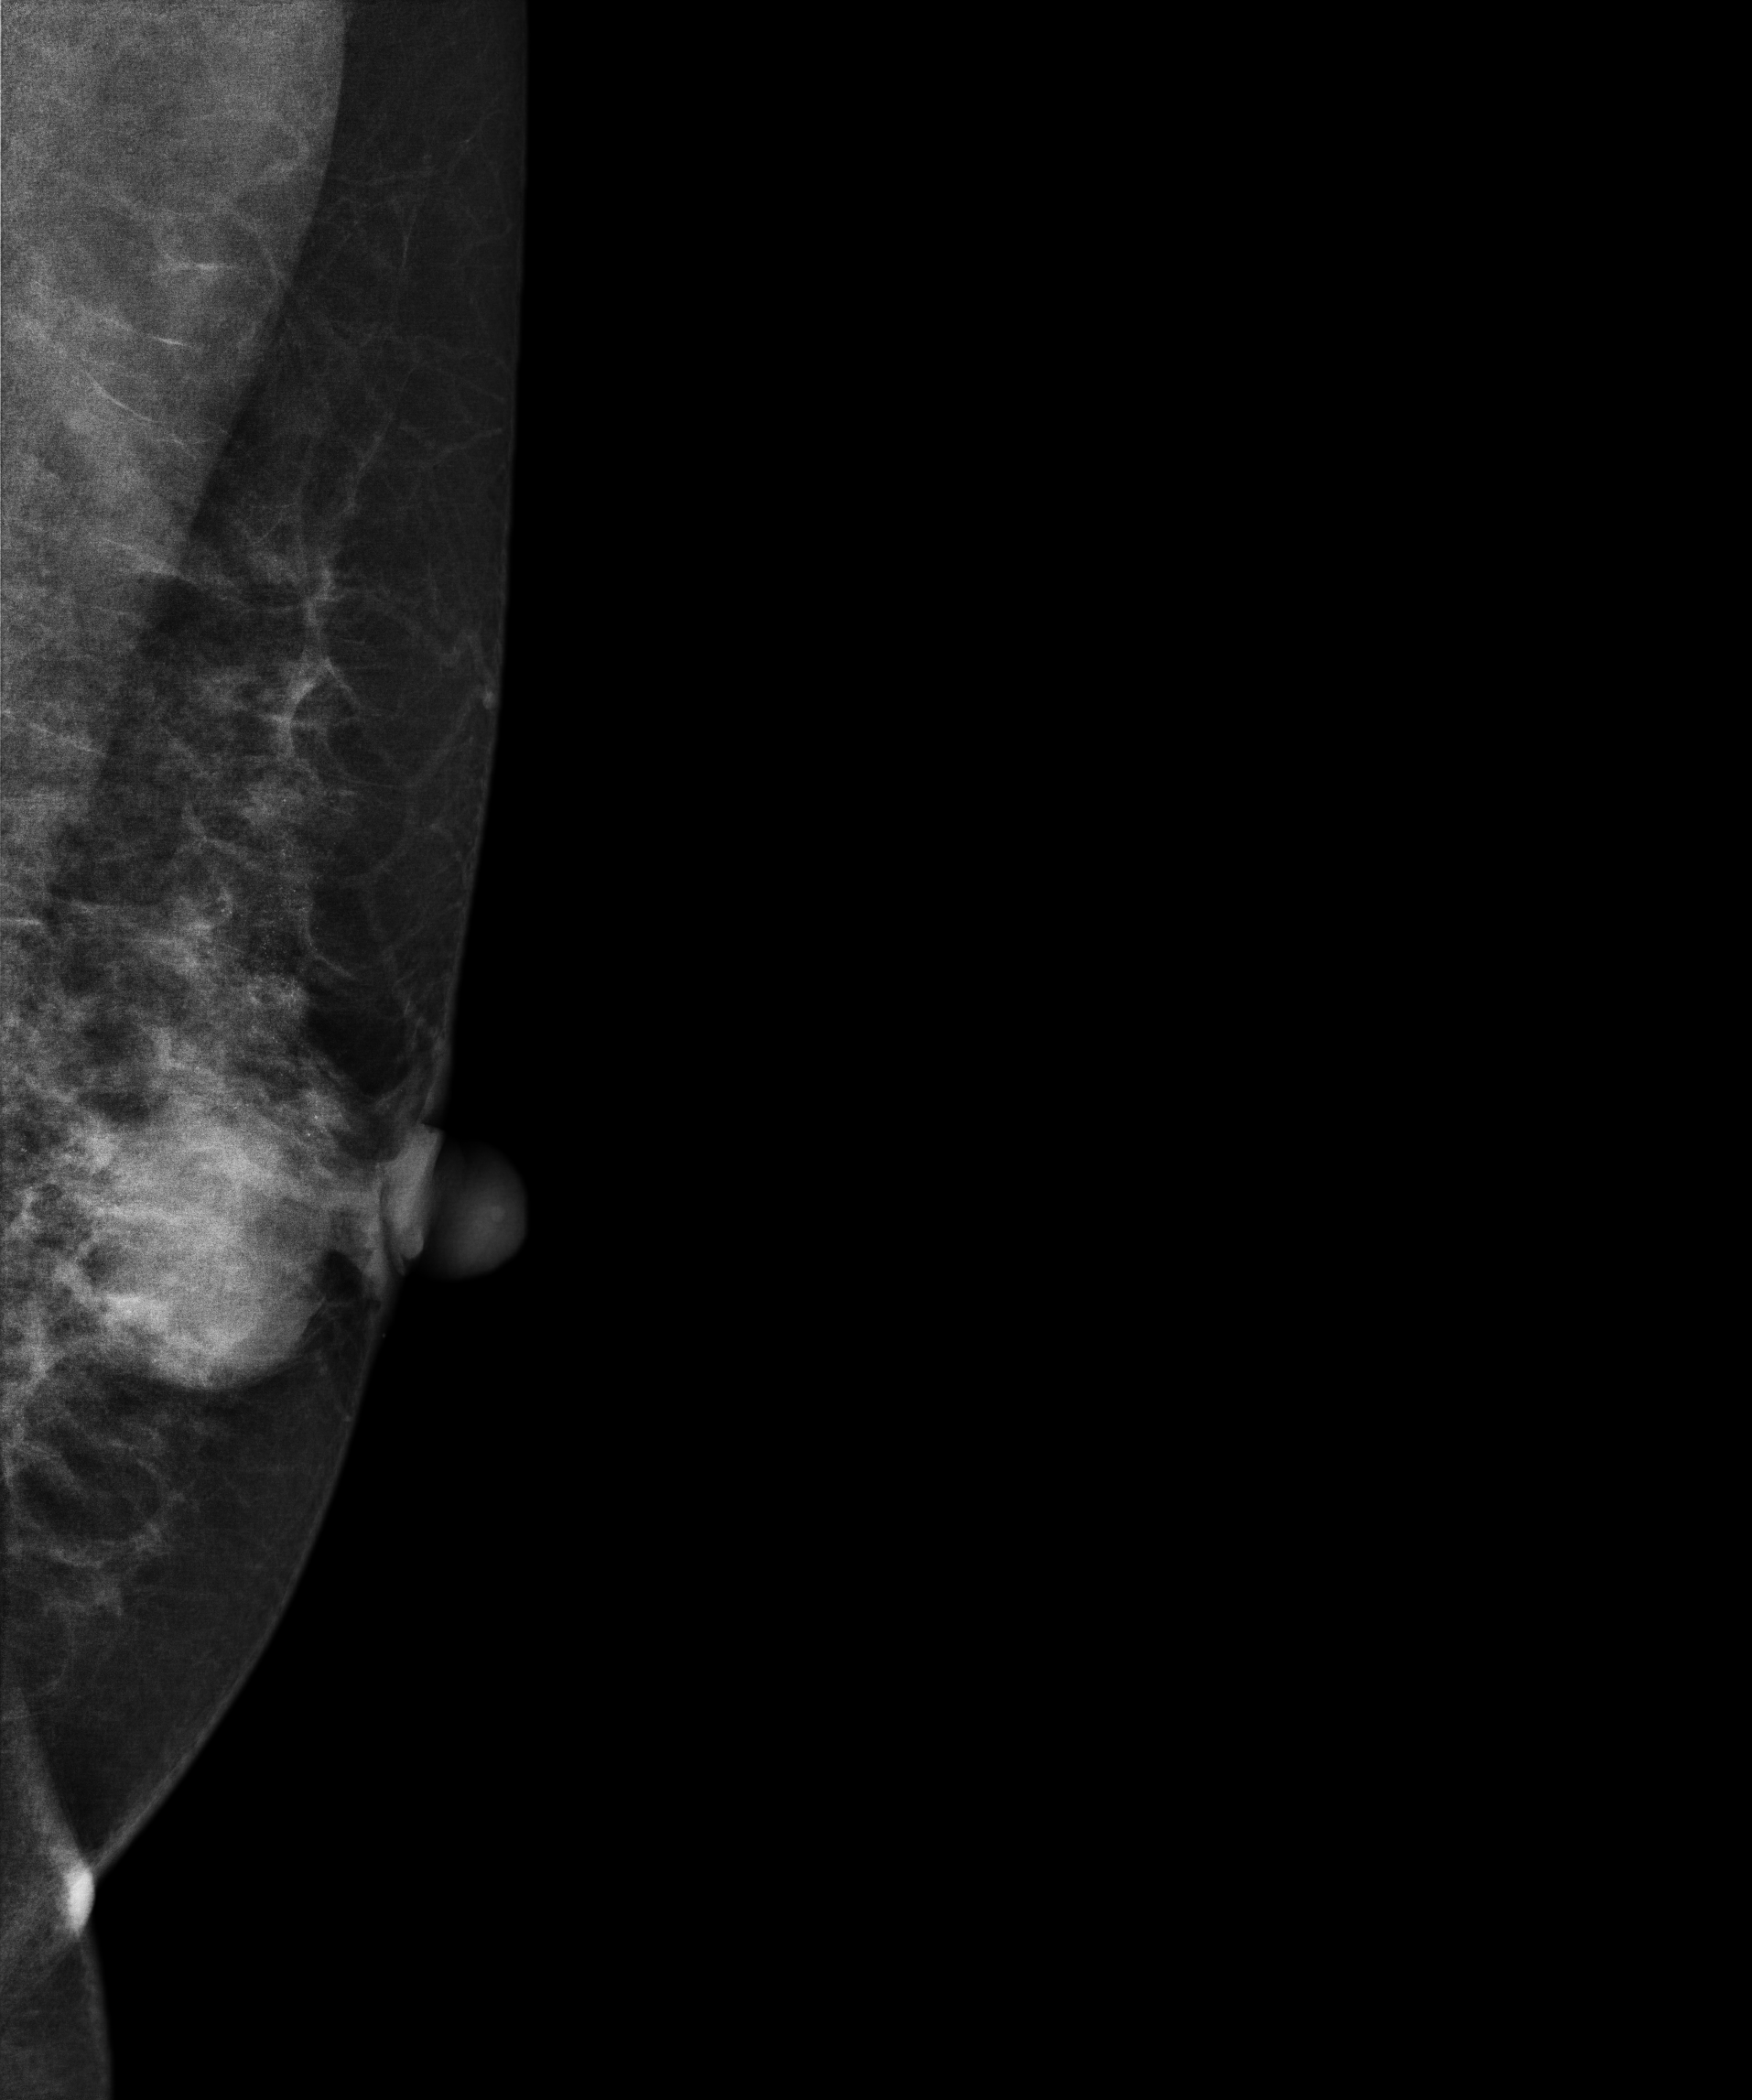
Mammogram, left breast, MLO view. 34 y/o patient.
This breast has a mass and calcifications, biopsy-confirmed malignant.